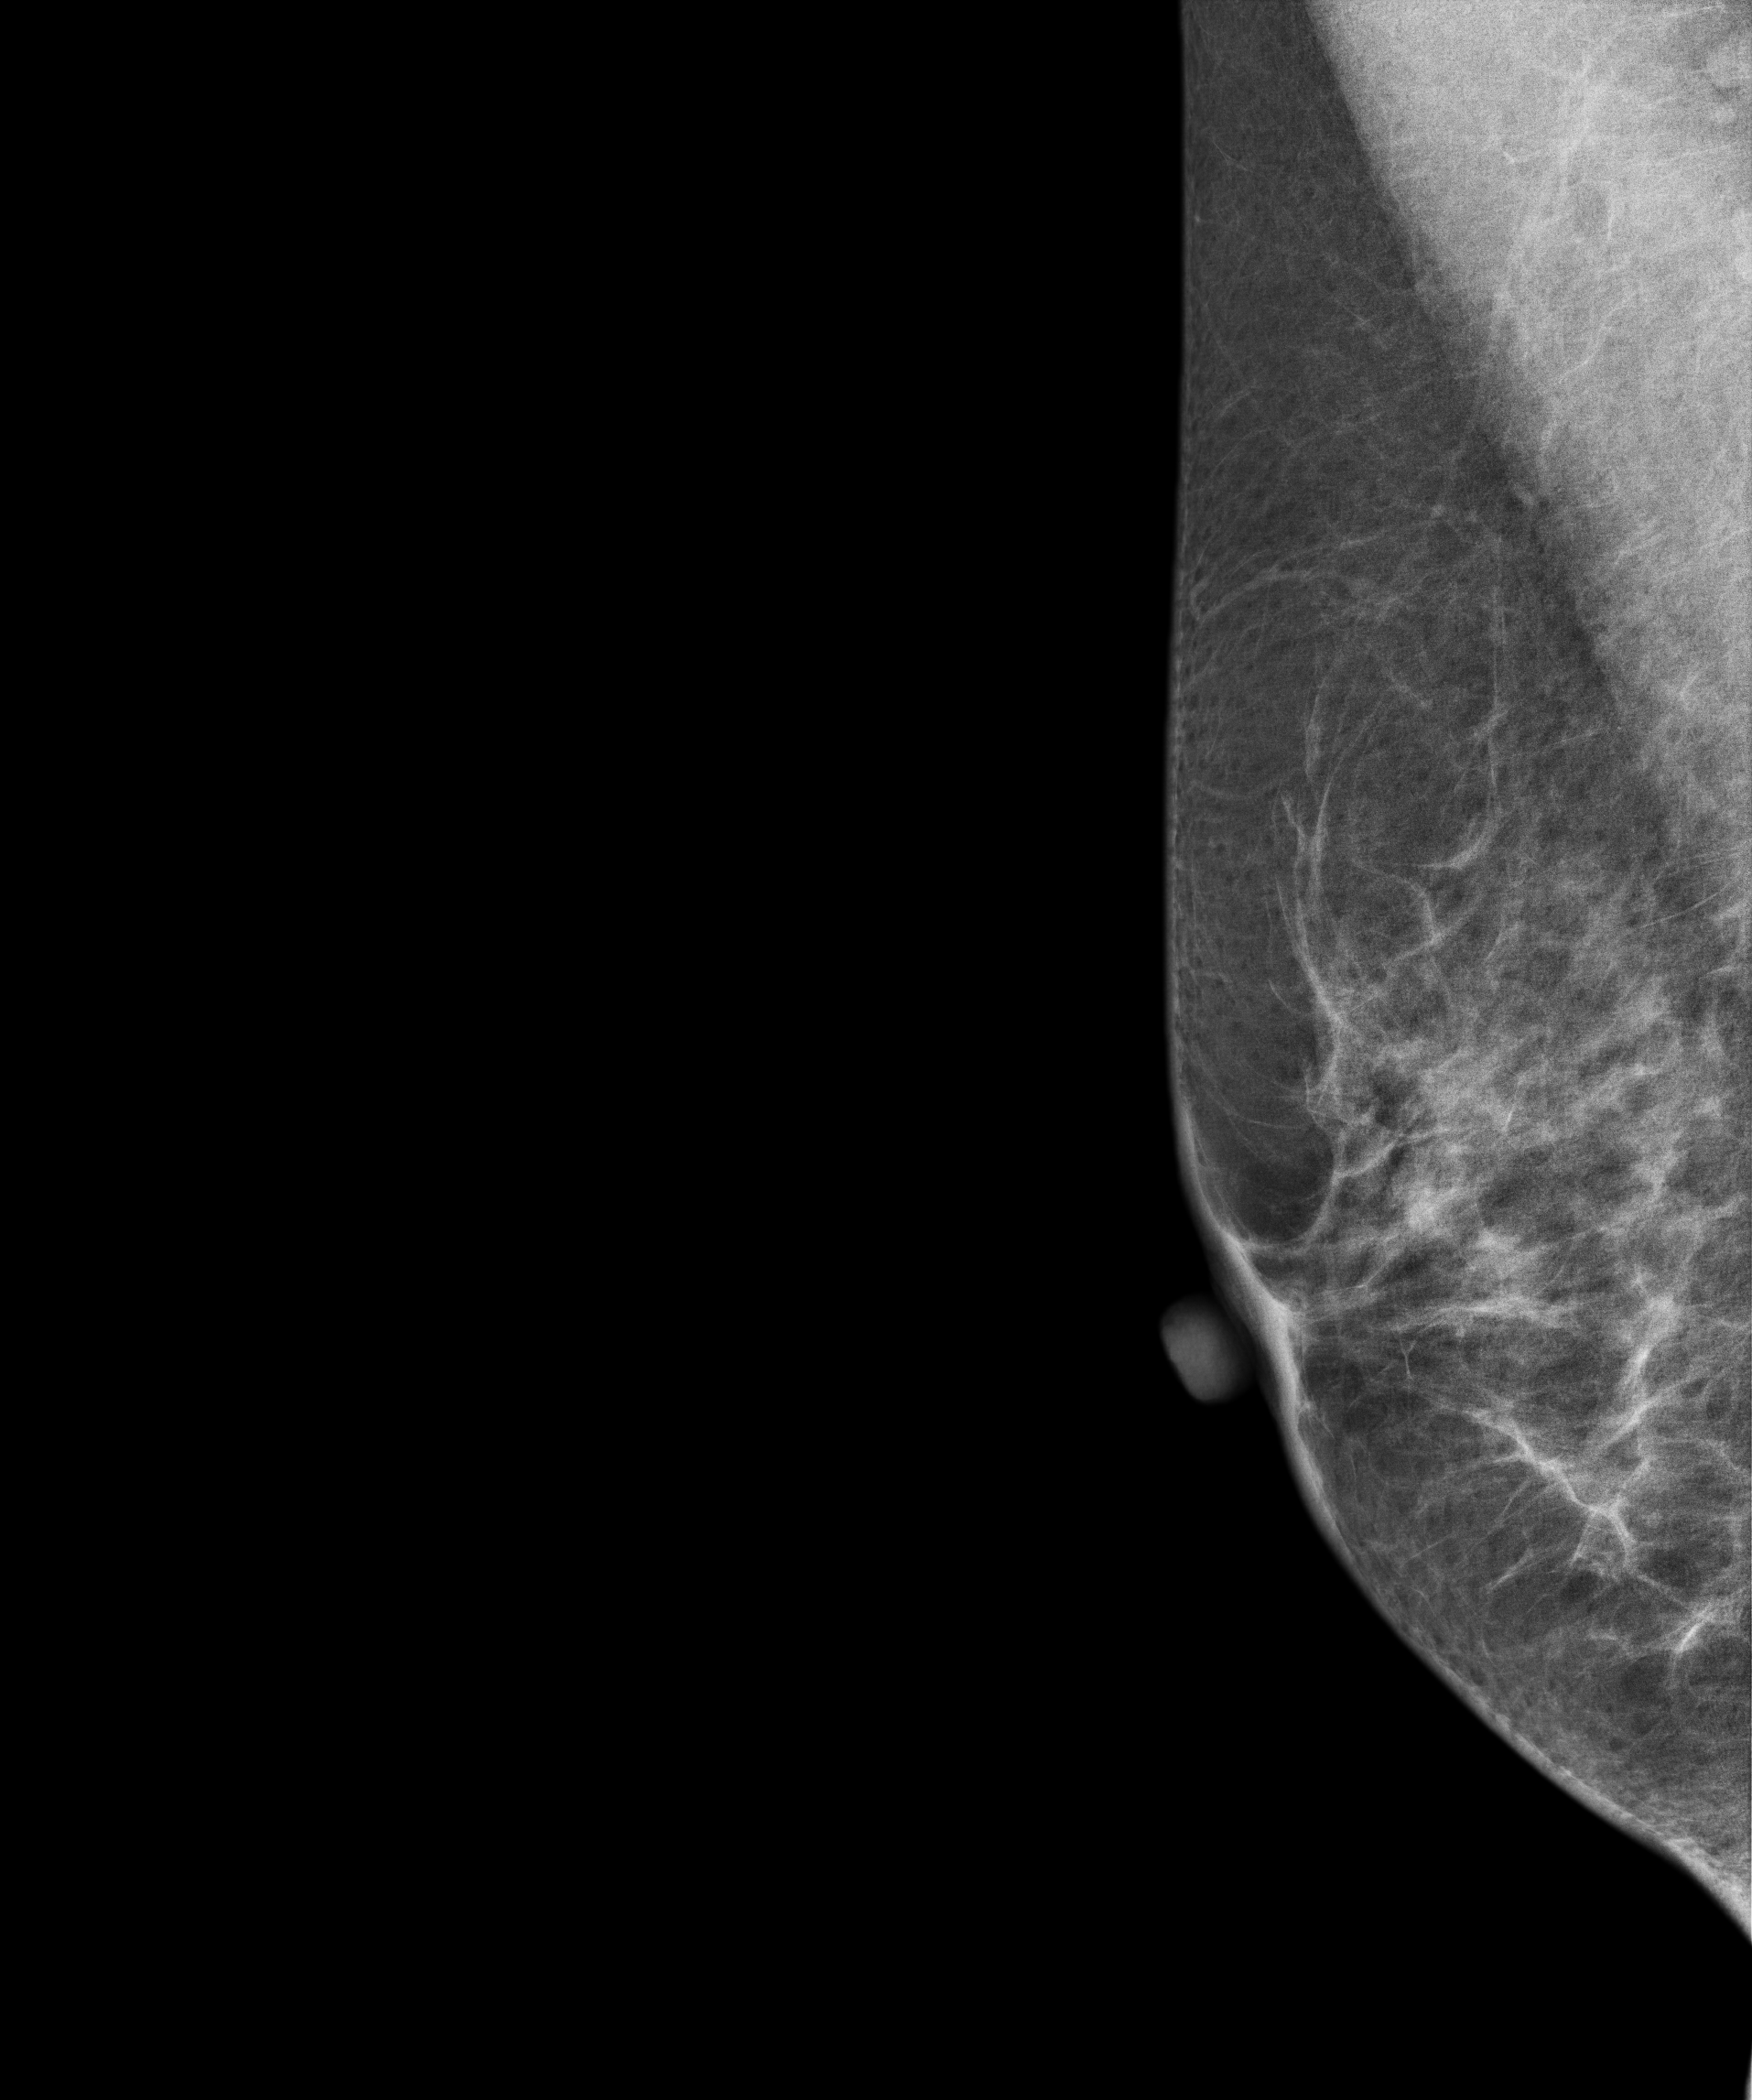
Mammogram — right MLO. 42 y/o patient.
Contralateral breast — no documented abnormality on this side.